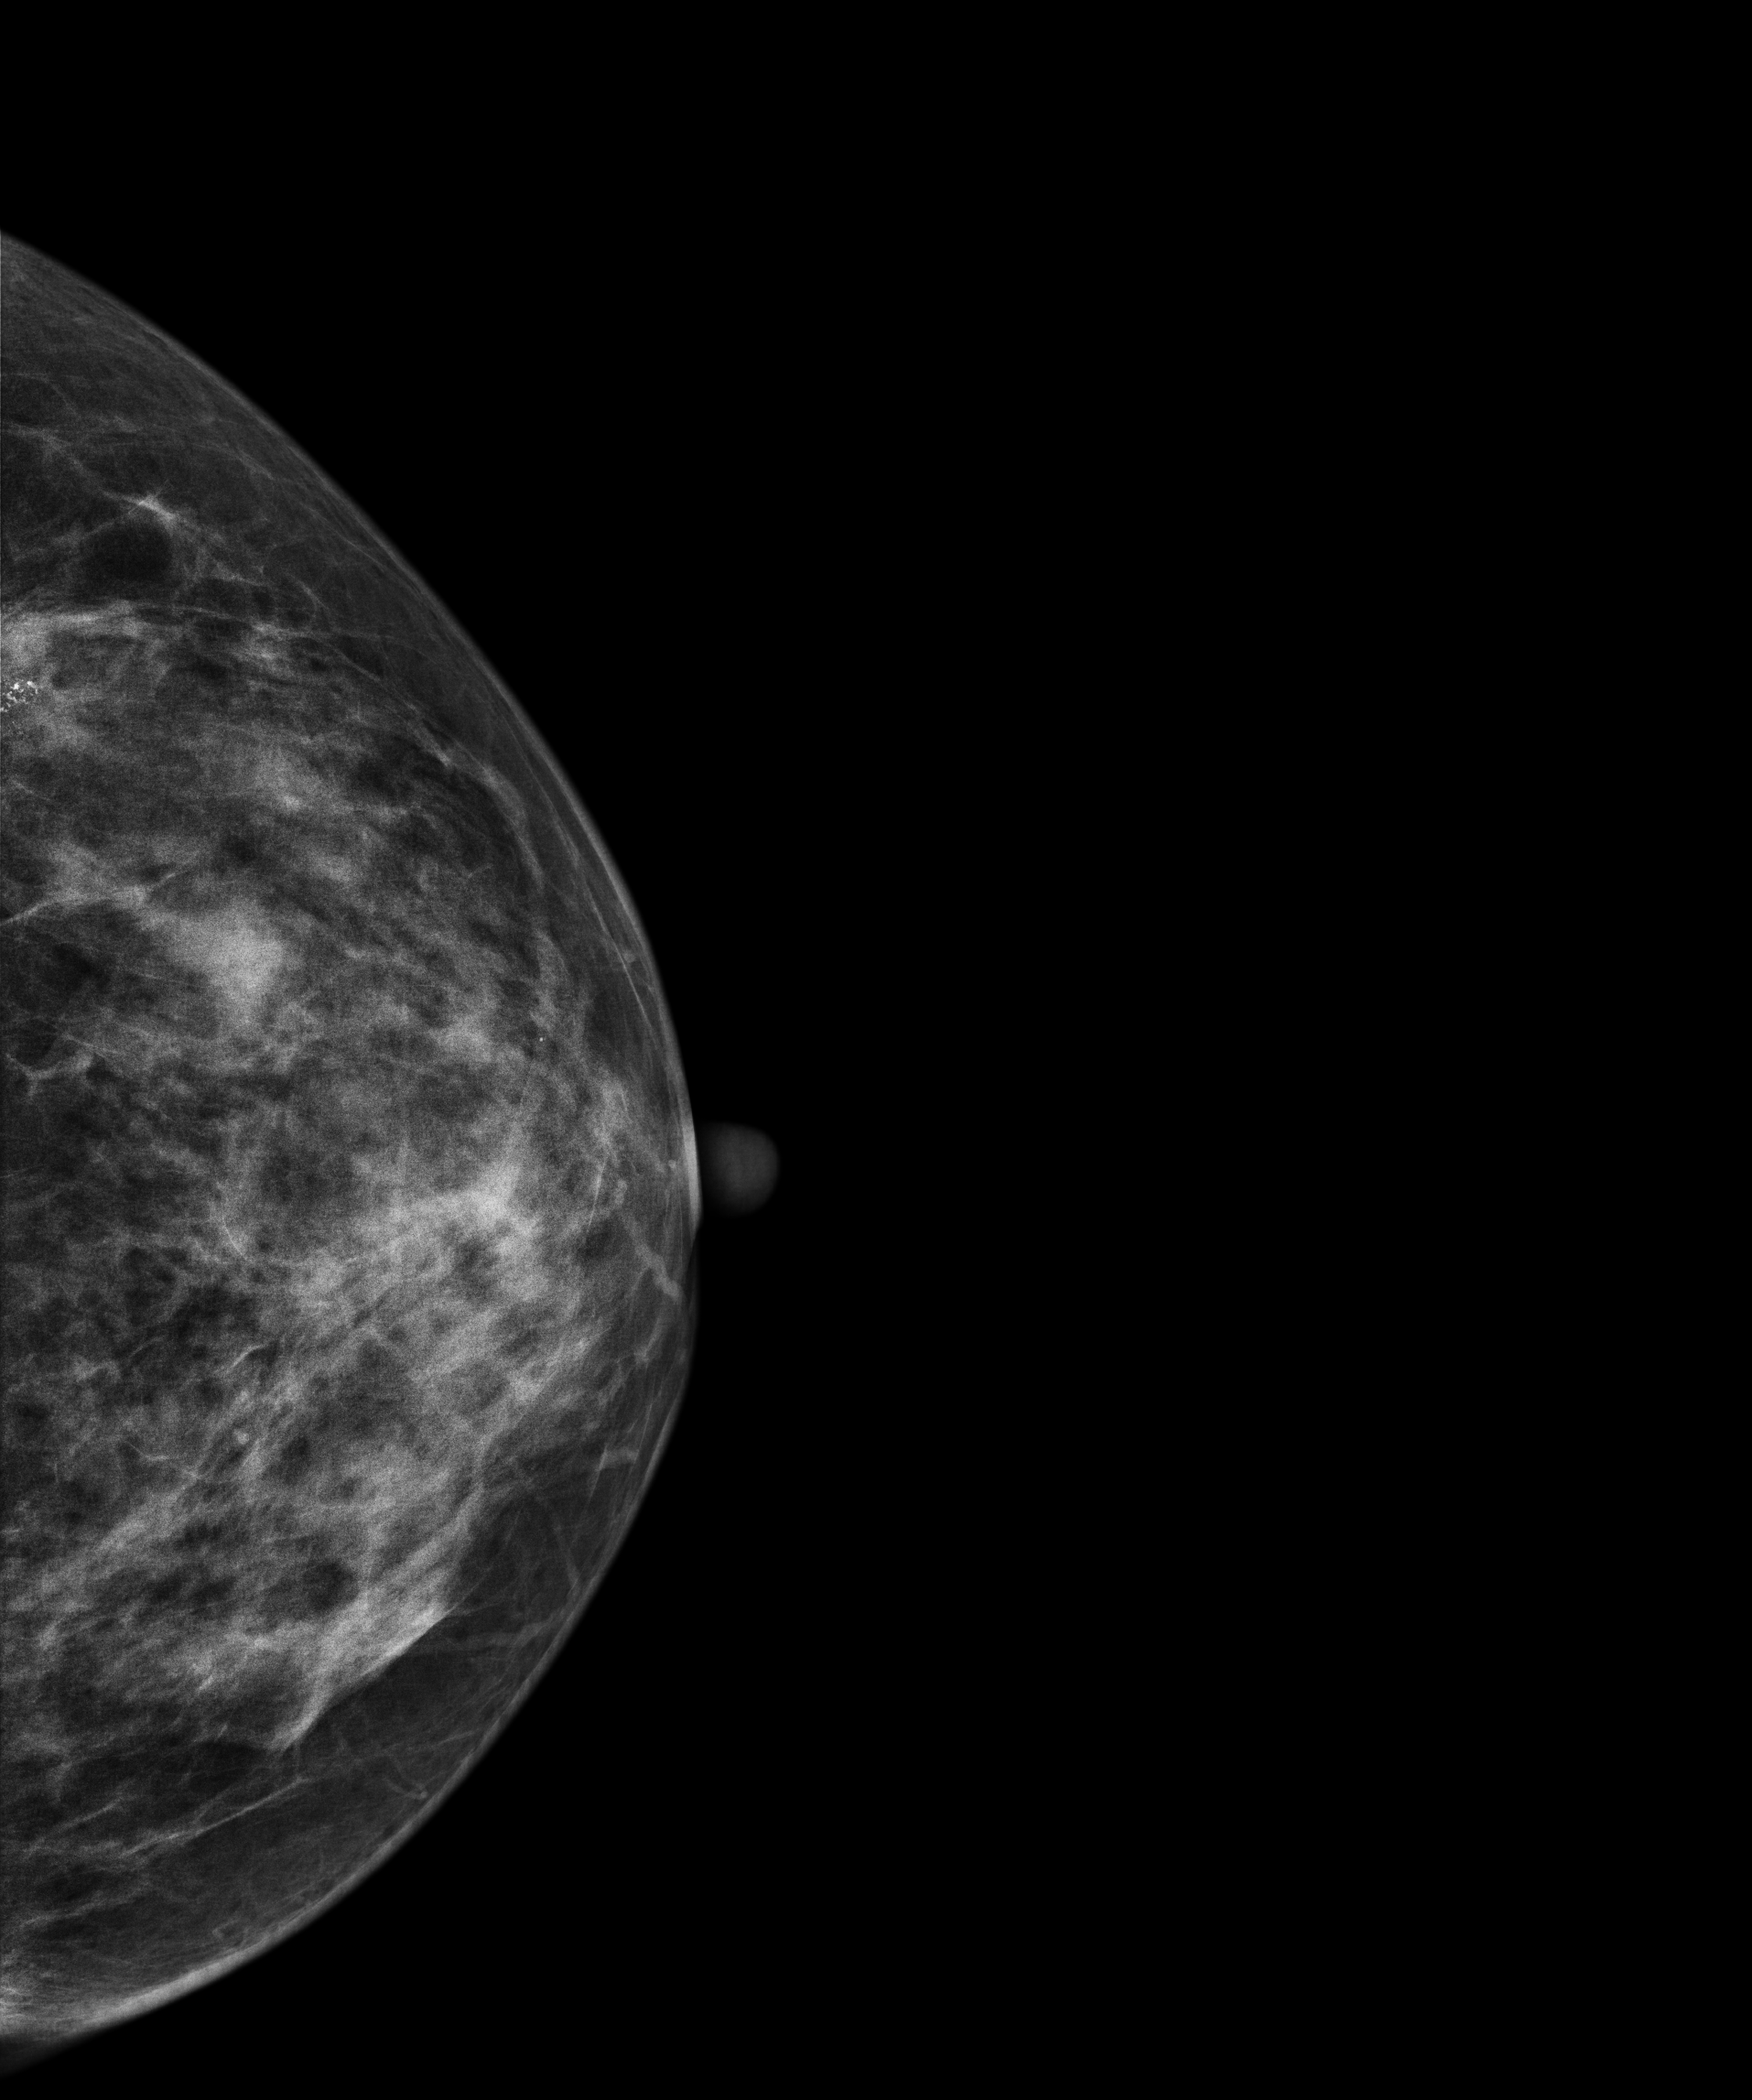
Left-breast mammogram, CC. 56 y/o patient.
This breast has a mass and calcifications, histologically confirmed malignant.